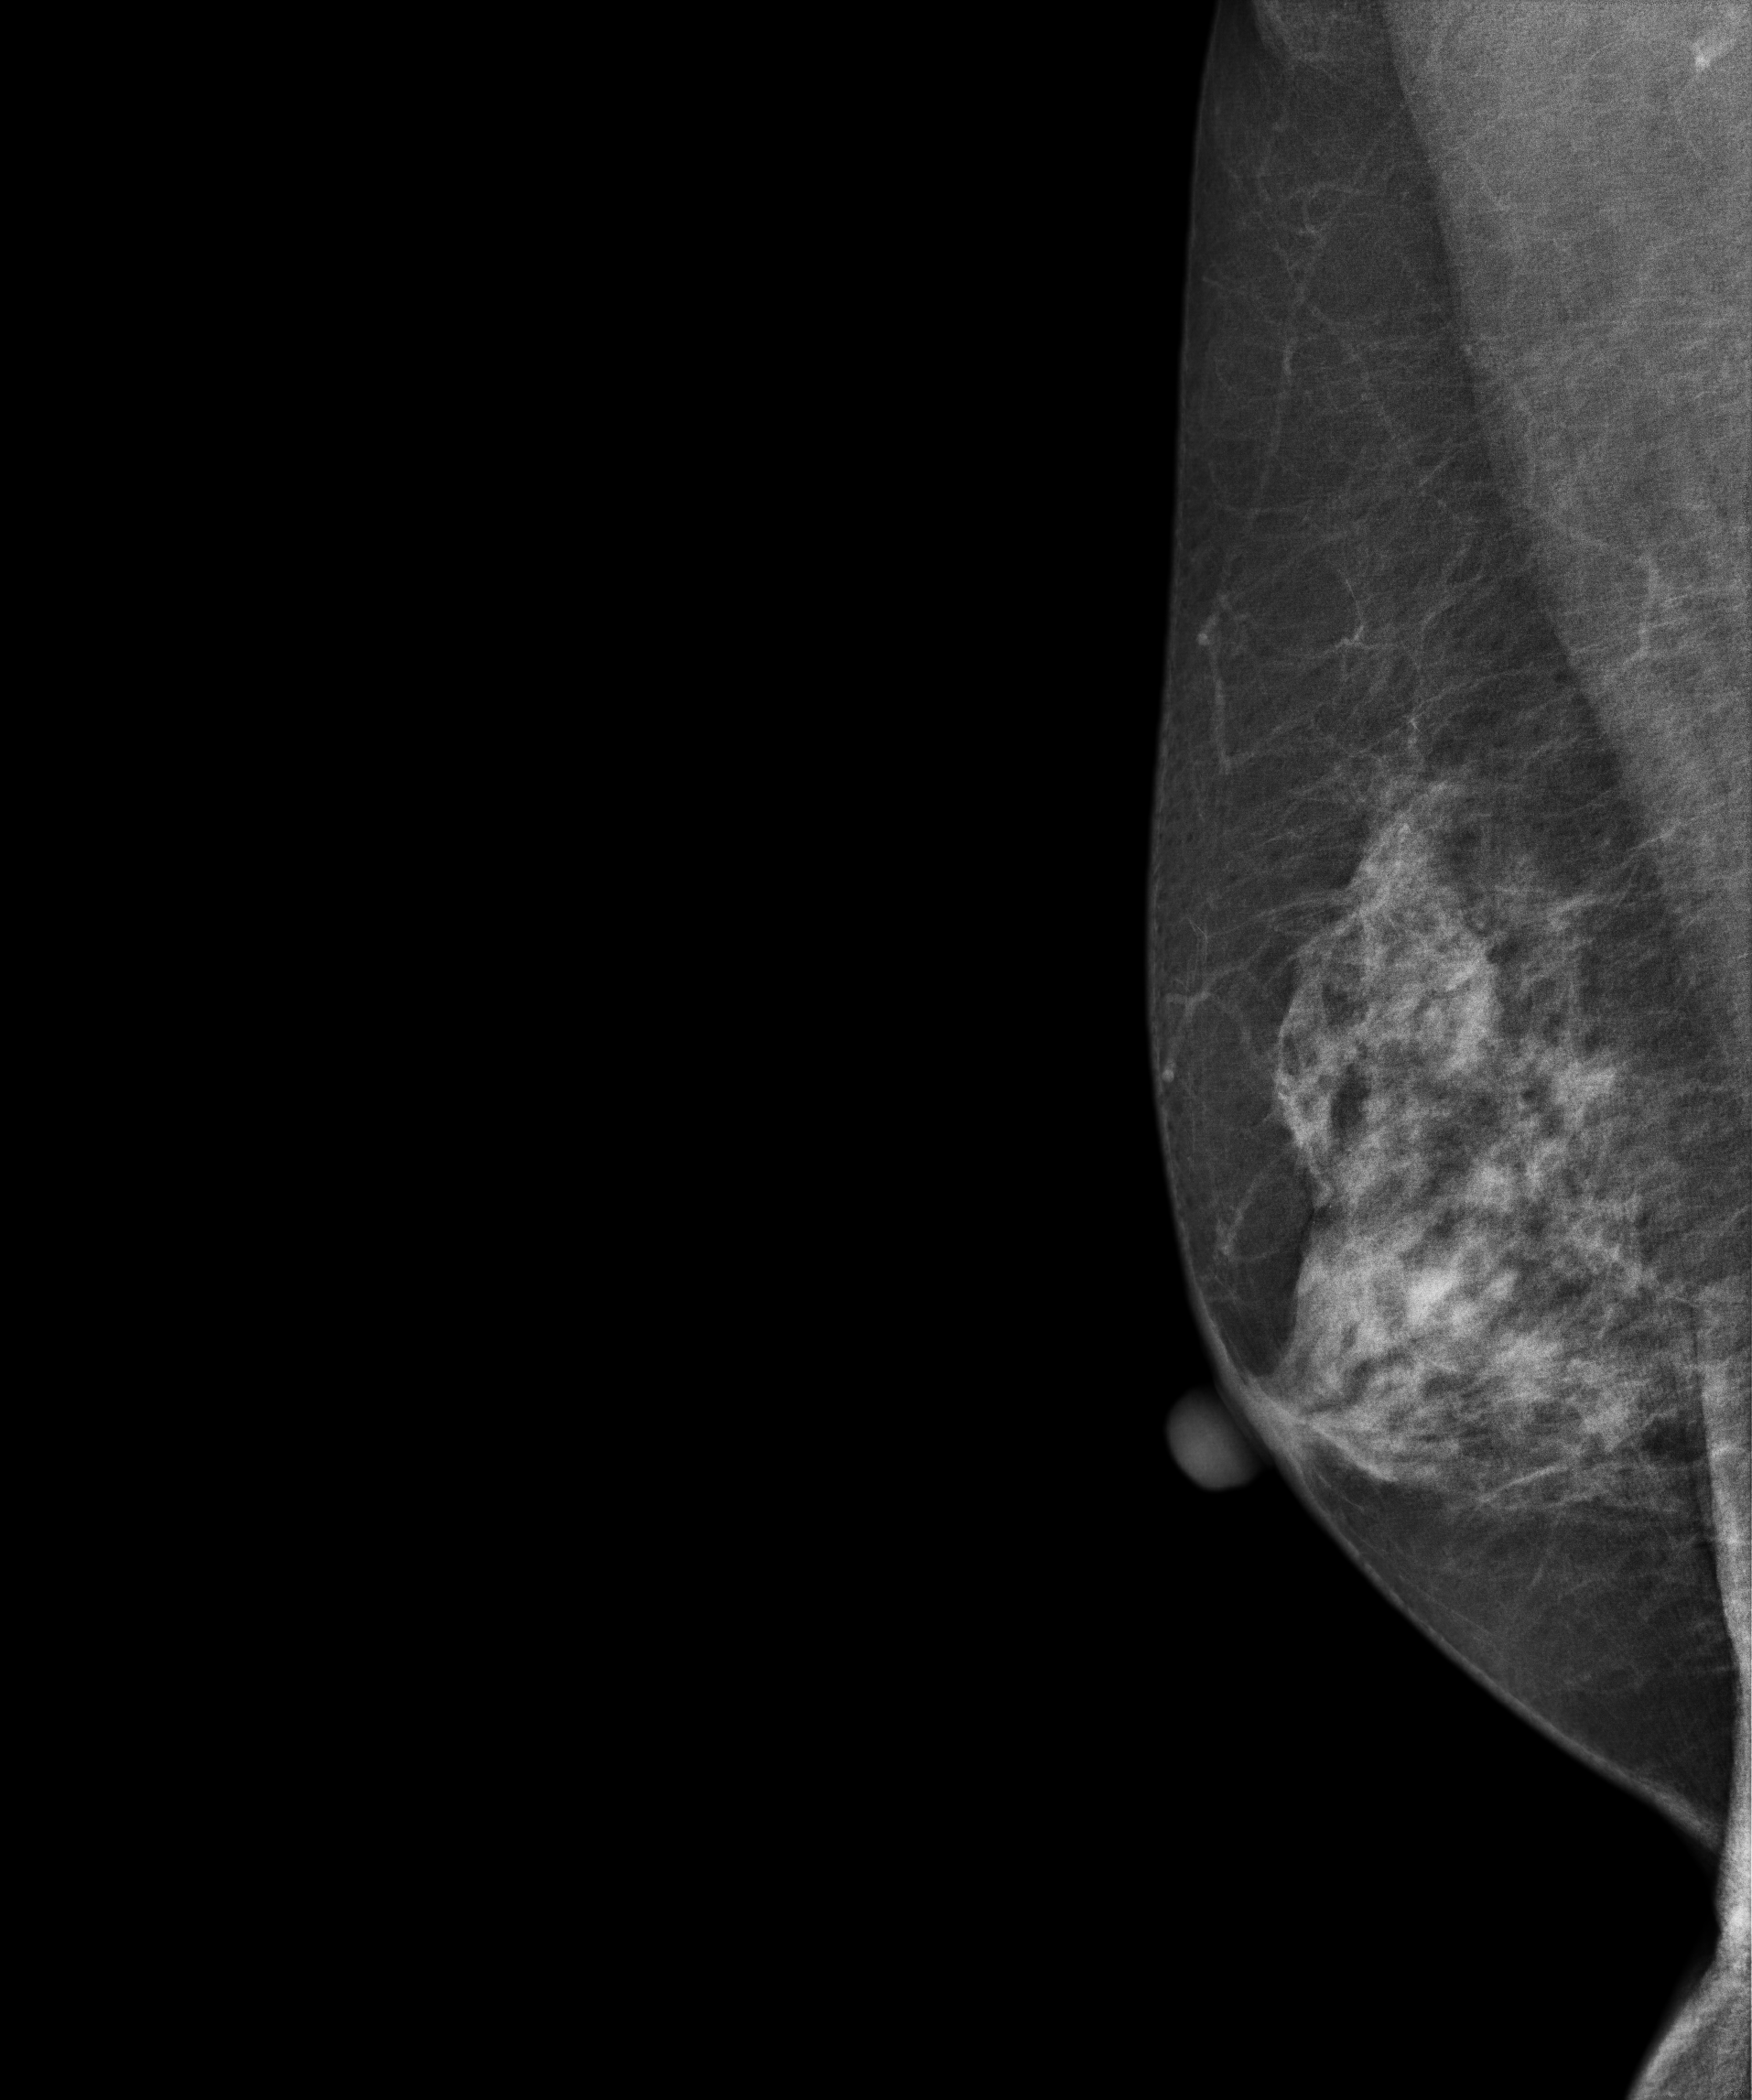
Medio-lateral oblique mammogram of the right breast. Patient age 60.
Contralateral breast — no documented abnormality on this side.